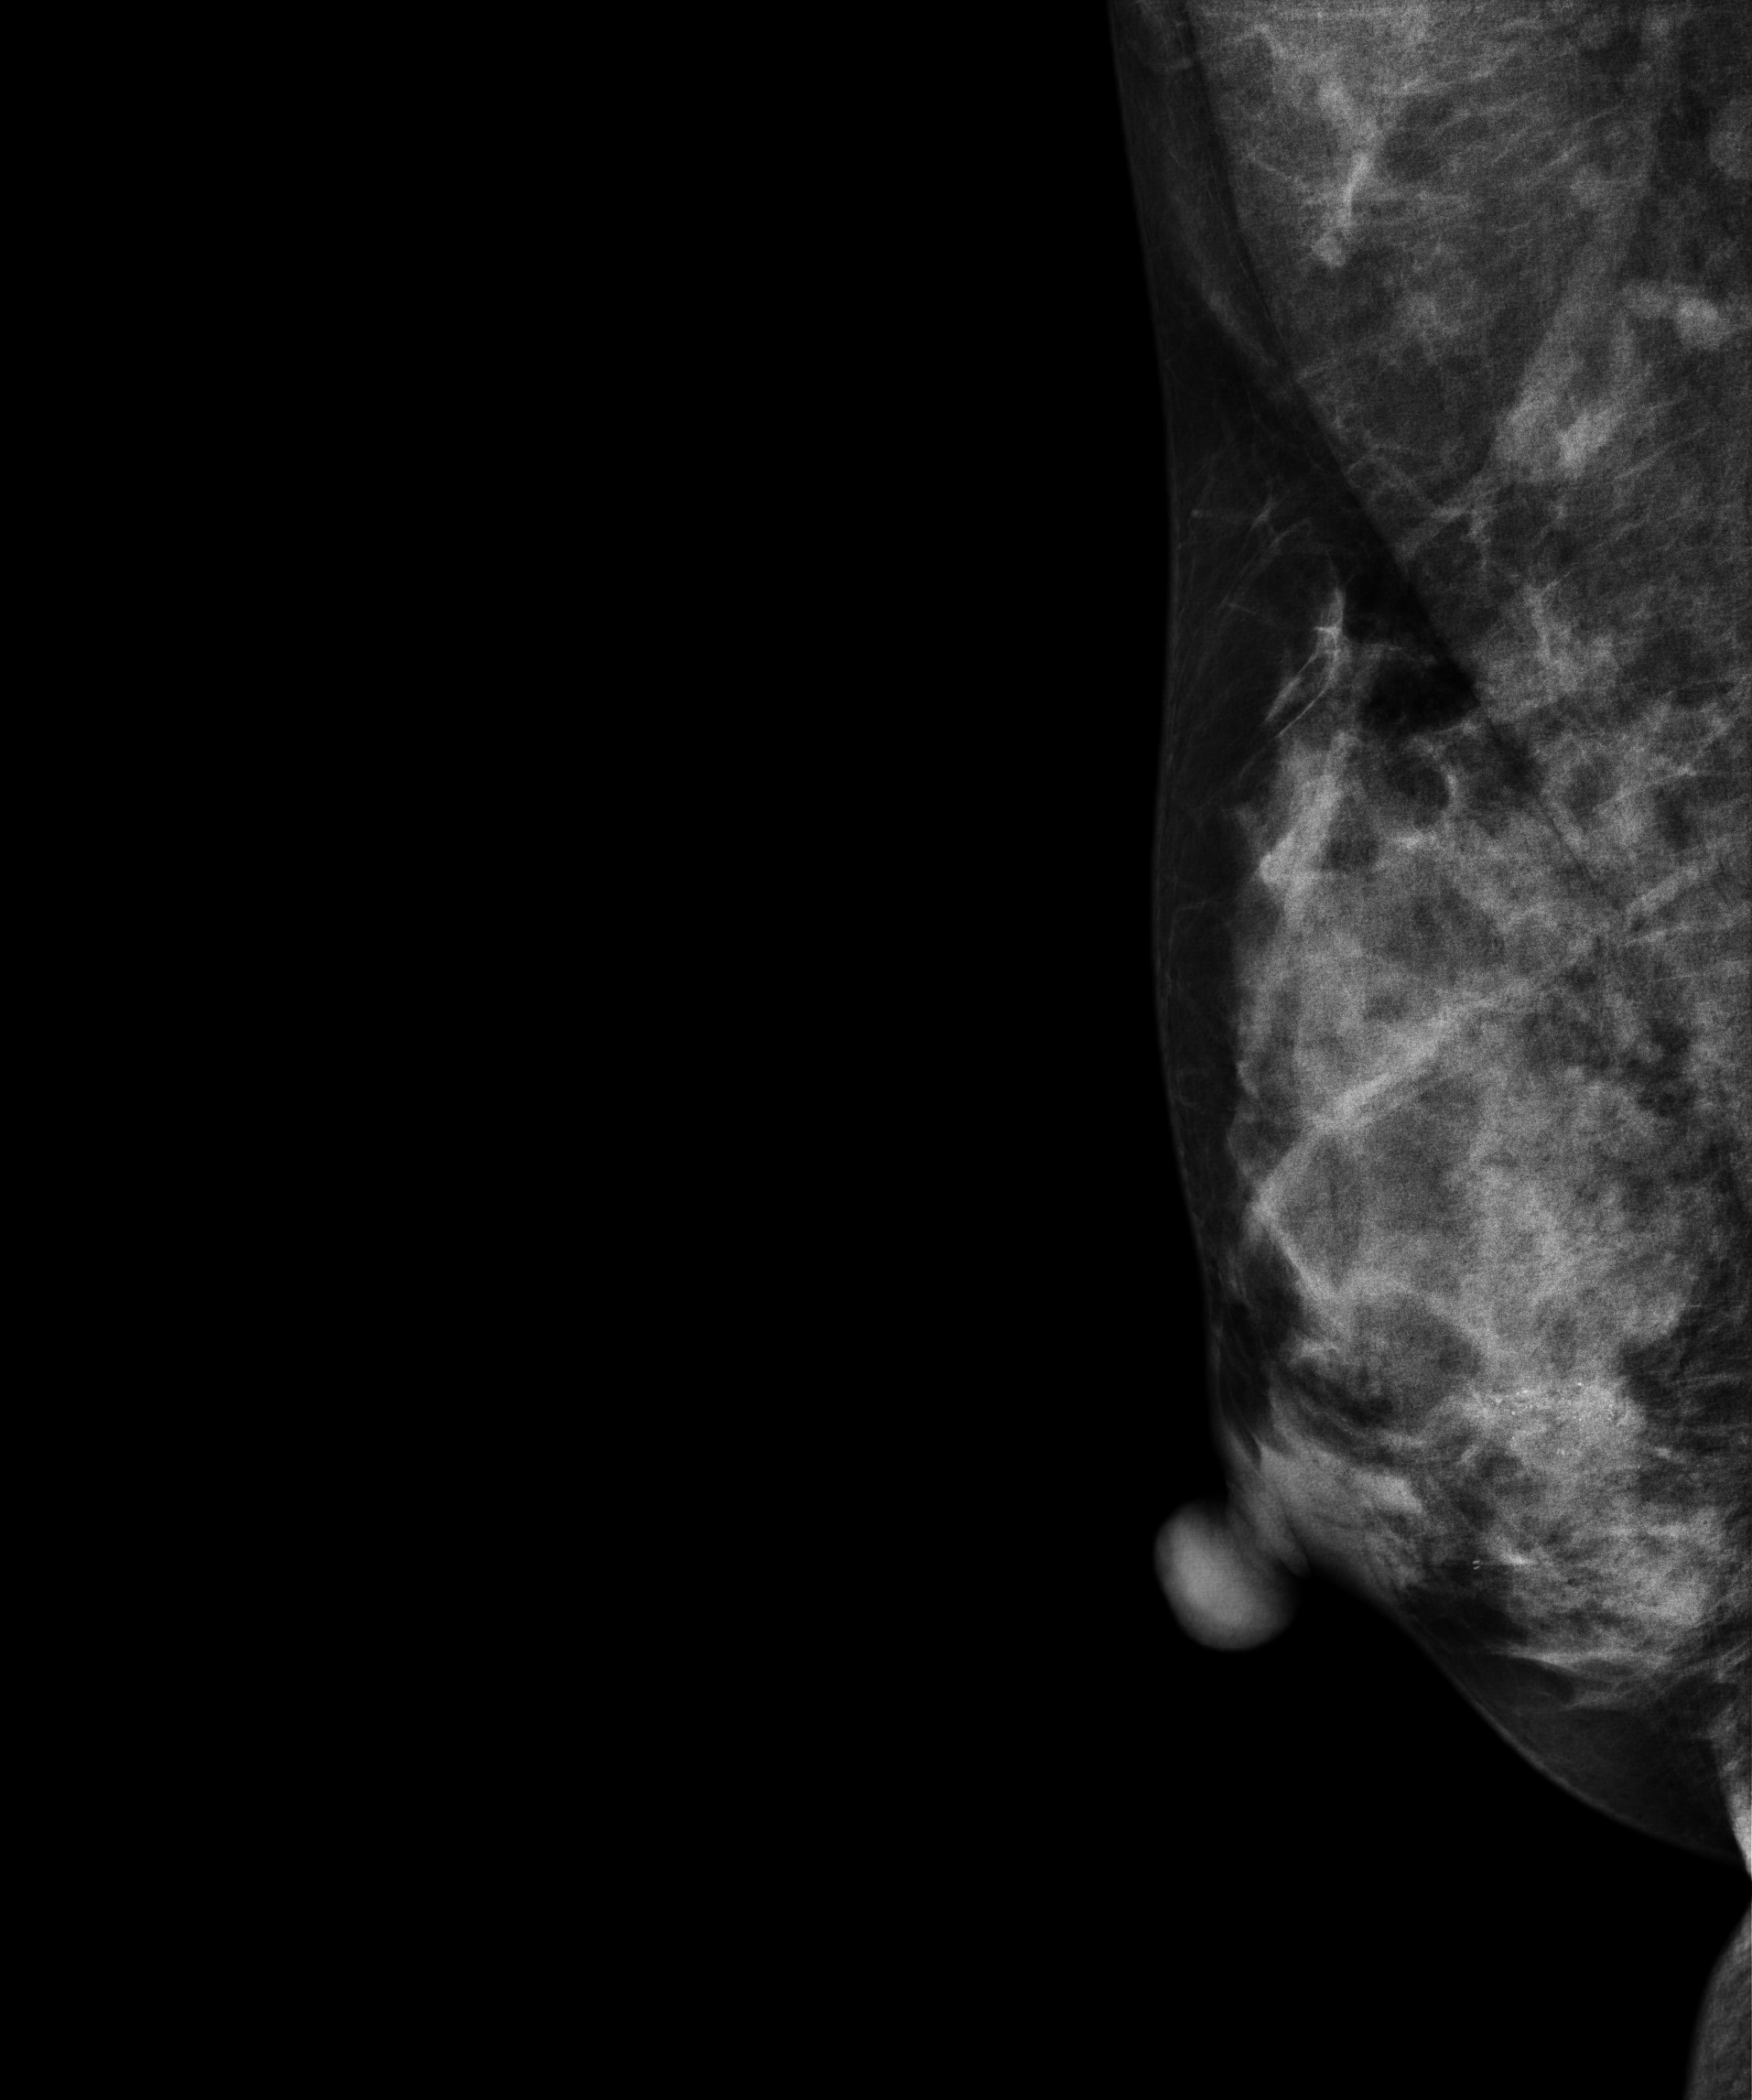
Digital mammography. Right breast, medio-lateral oblique projection. 49-year-old patient.
This breast has a mass and calcifications, biopsy-confirmed malignant. Molecular subtype: luminal B.